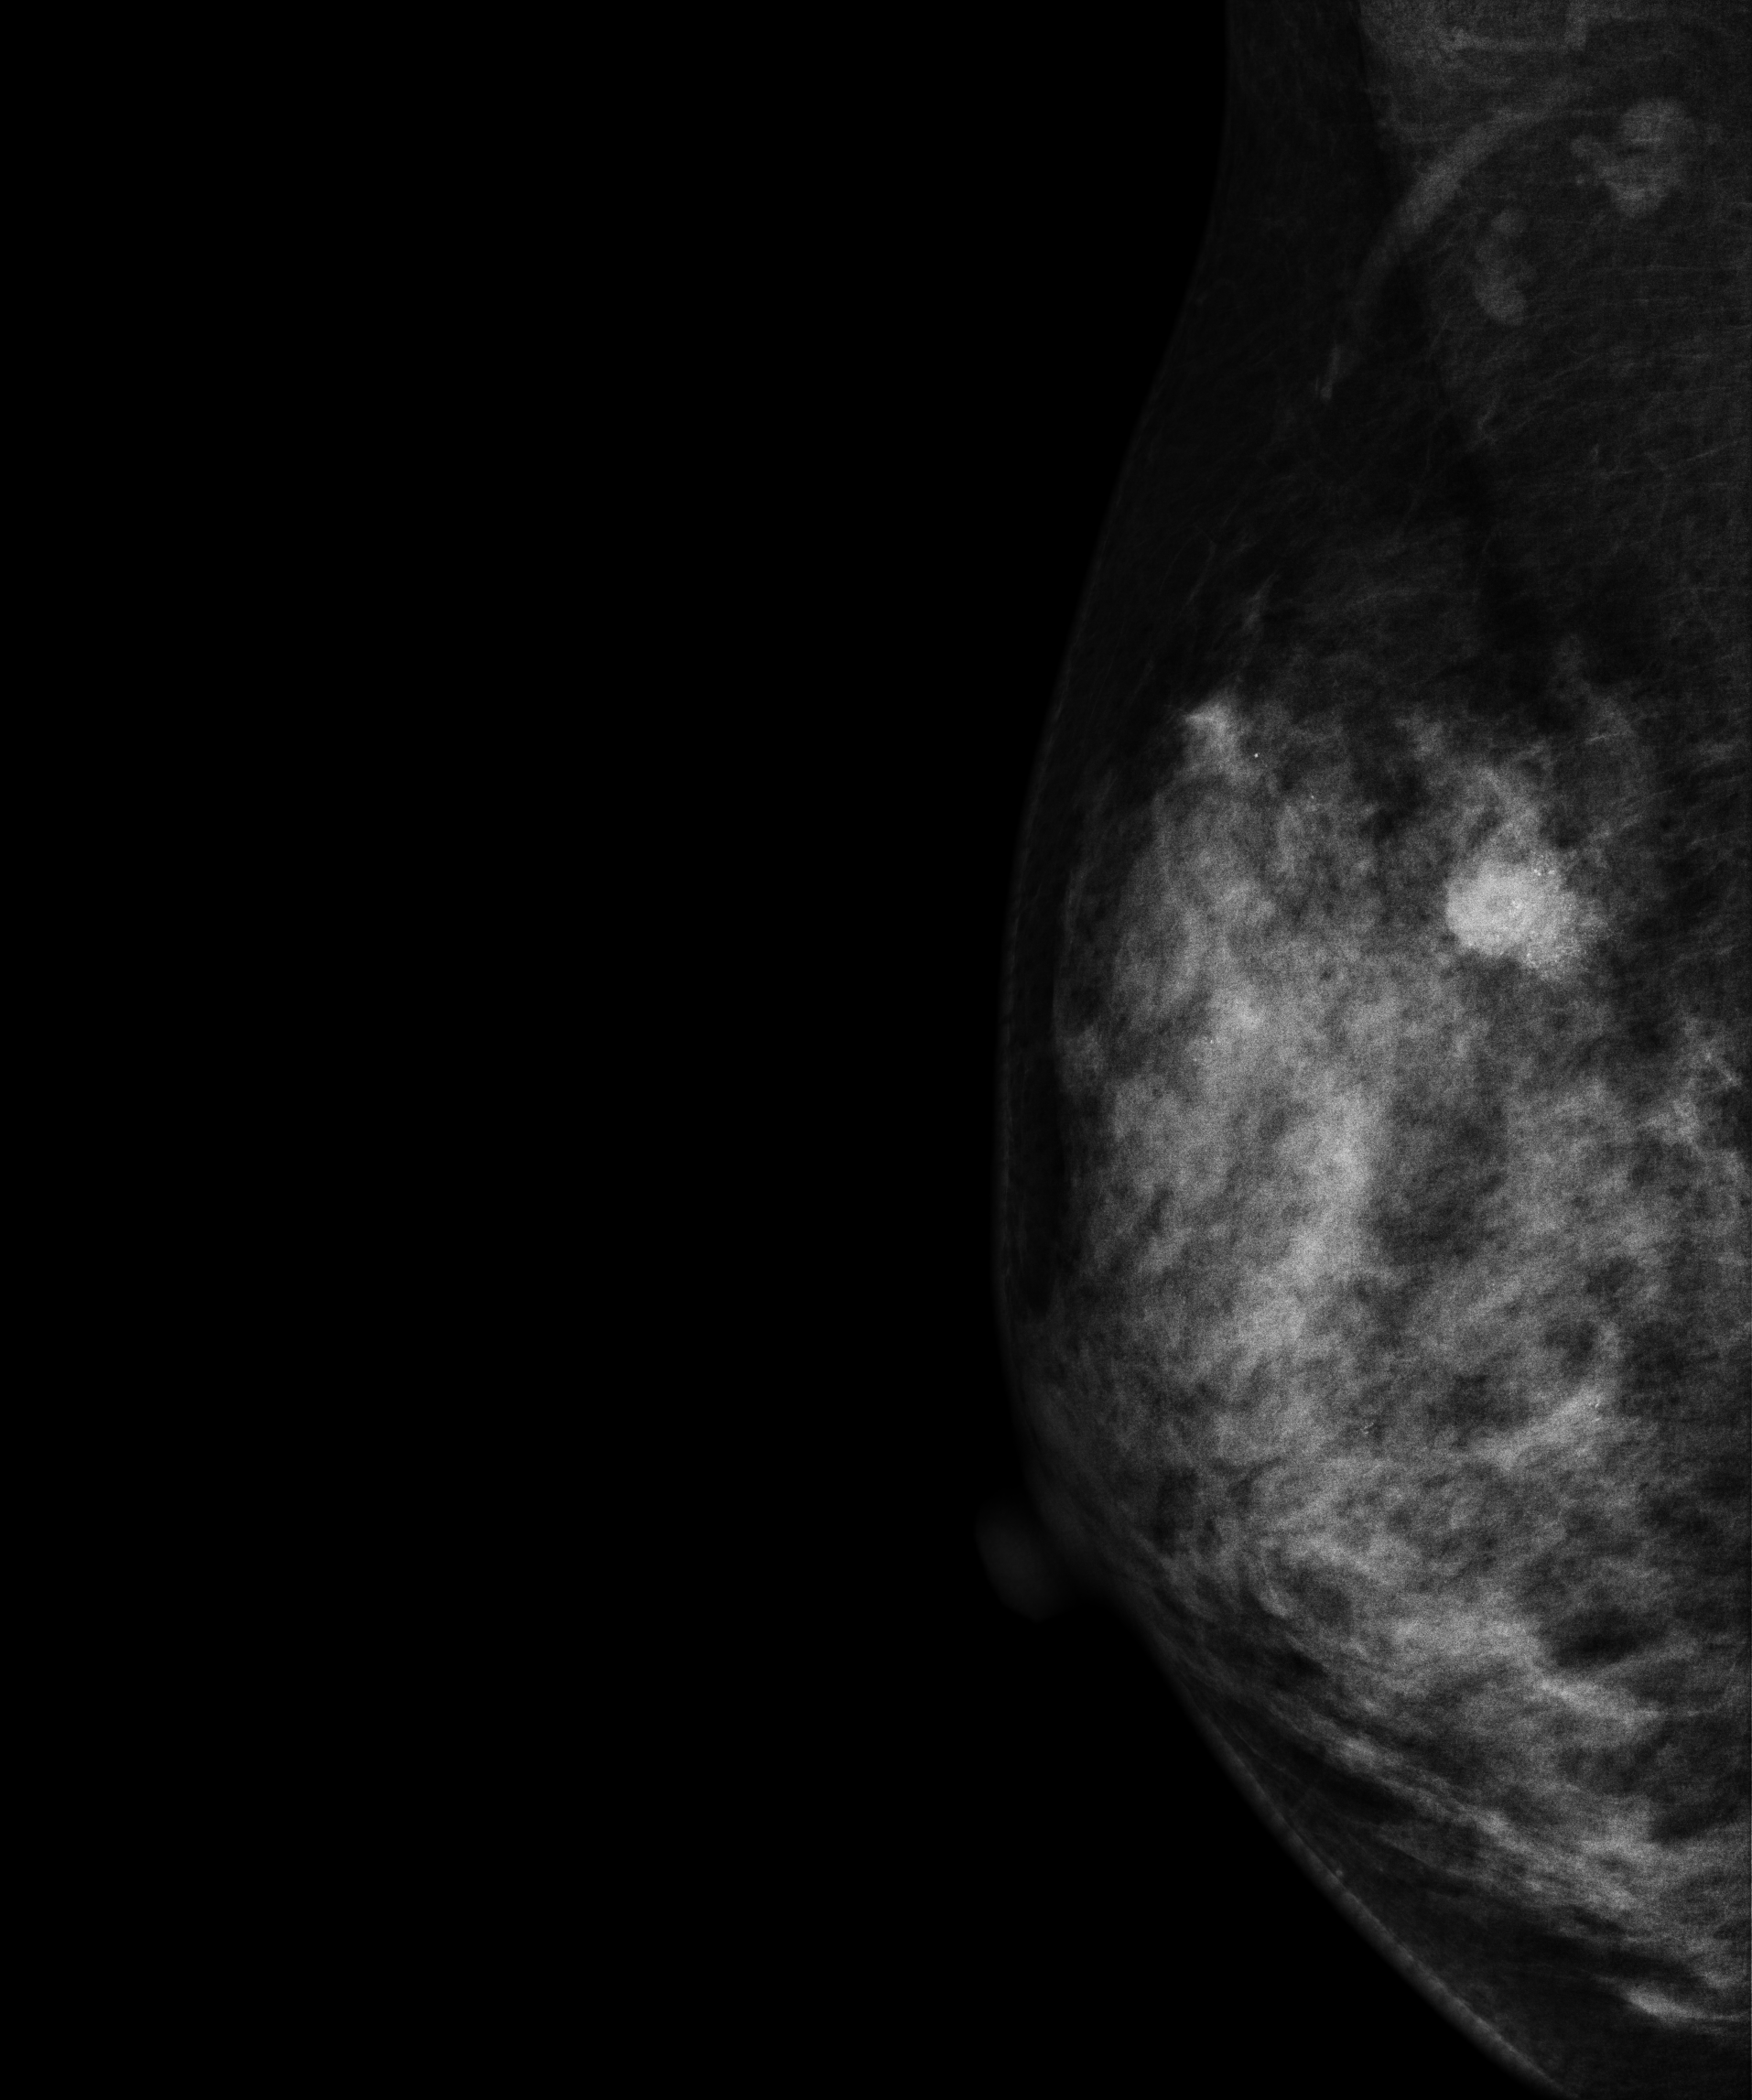
Mammogram, right breast, medio-lateral oblique view. 34-year-old patient.
This breast has a mass and calcifications, histologically confirmed malignant. Molecular subtype: luminal B.